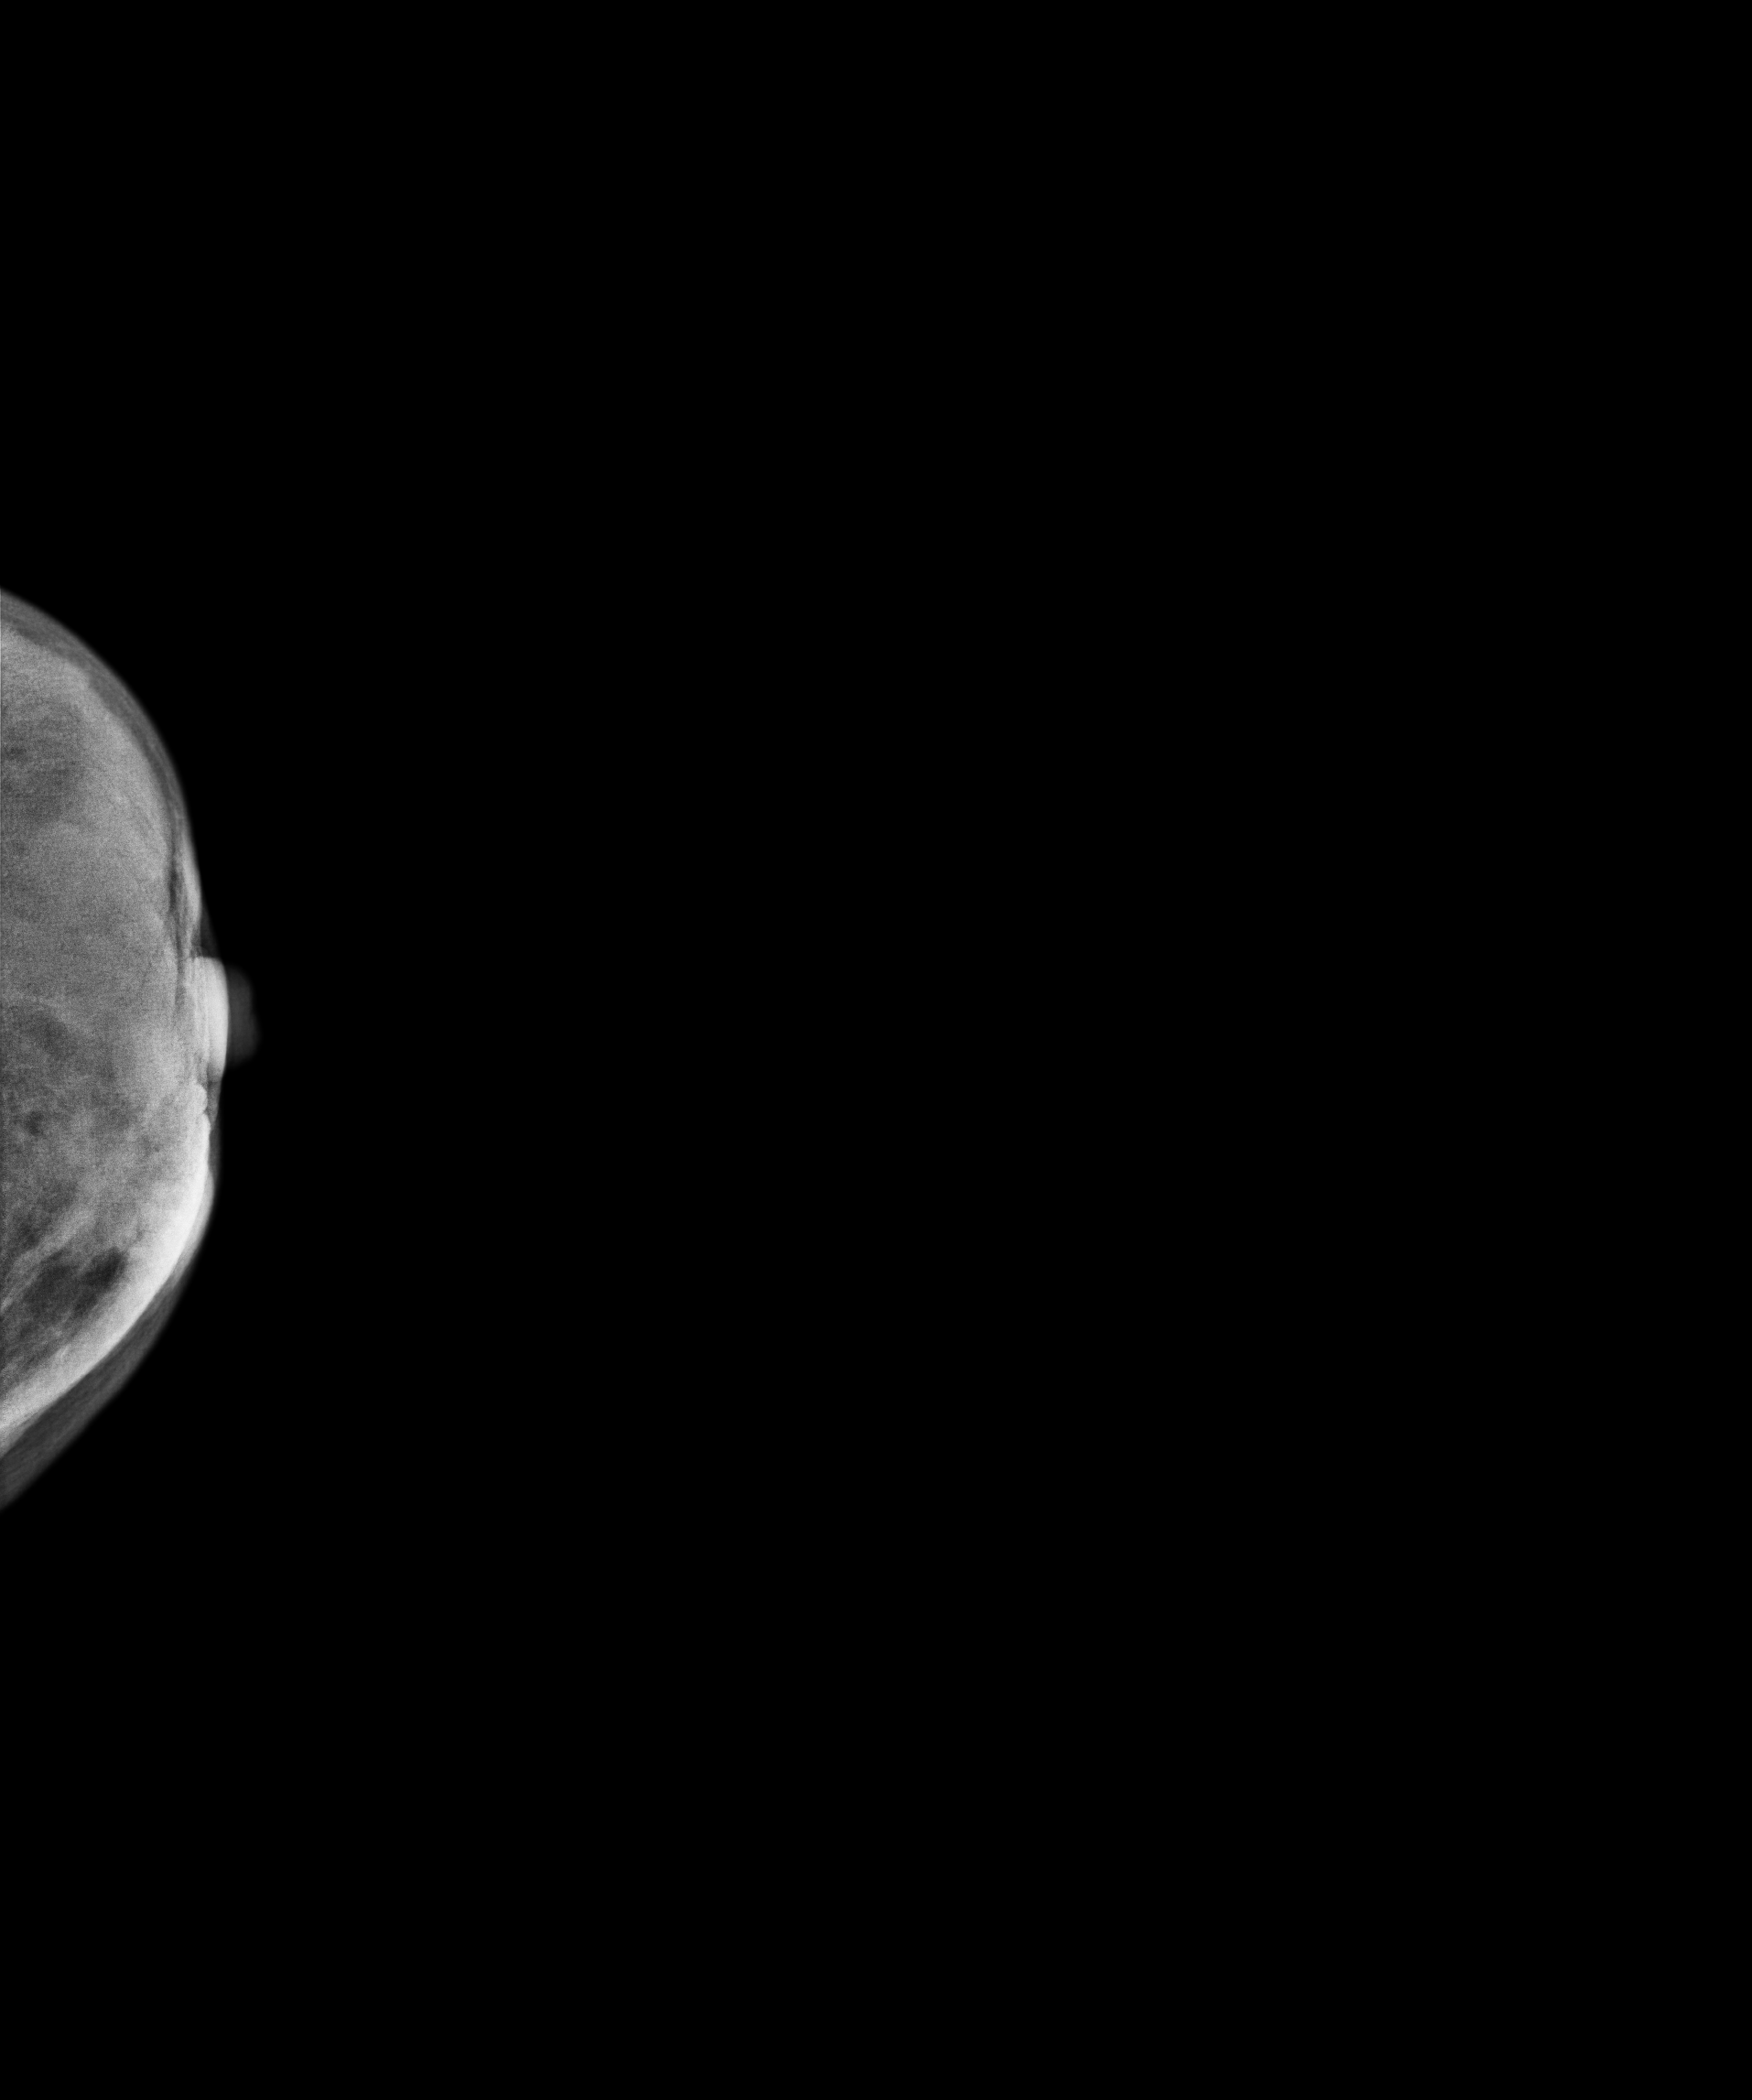
Digital mammography. Left breast, CC projection. Patient age 53.
This breast has a mass, biopsy-confirmed malignant.